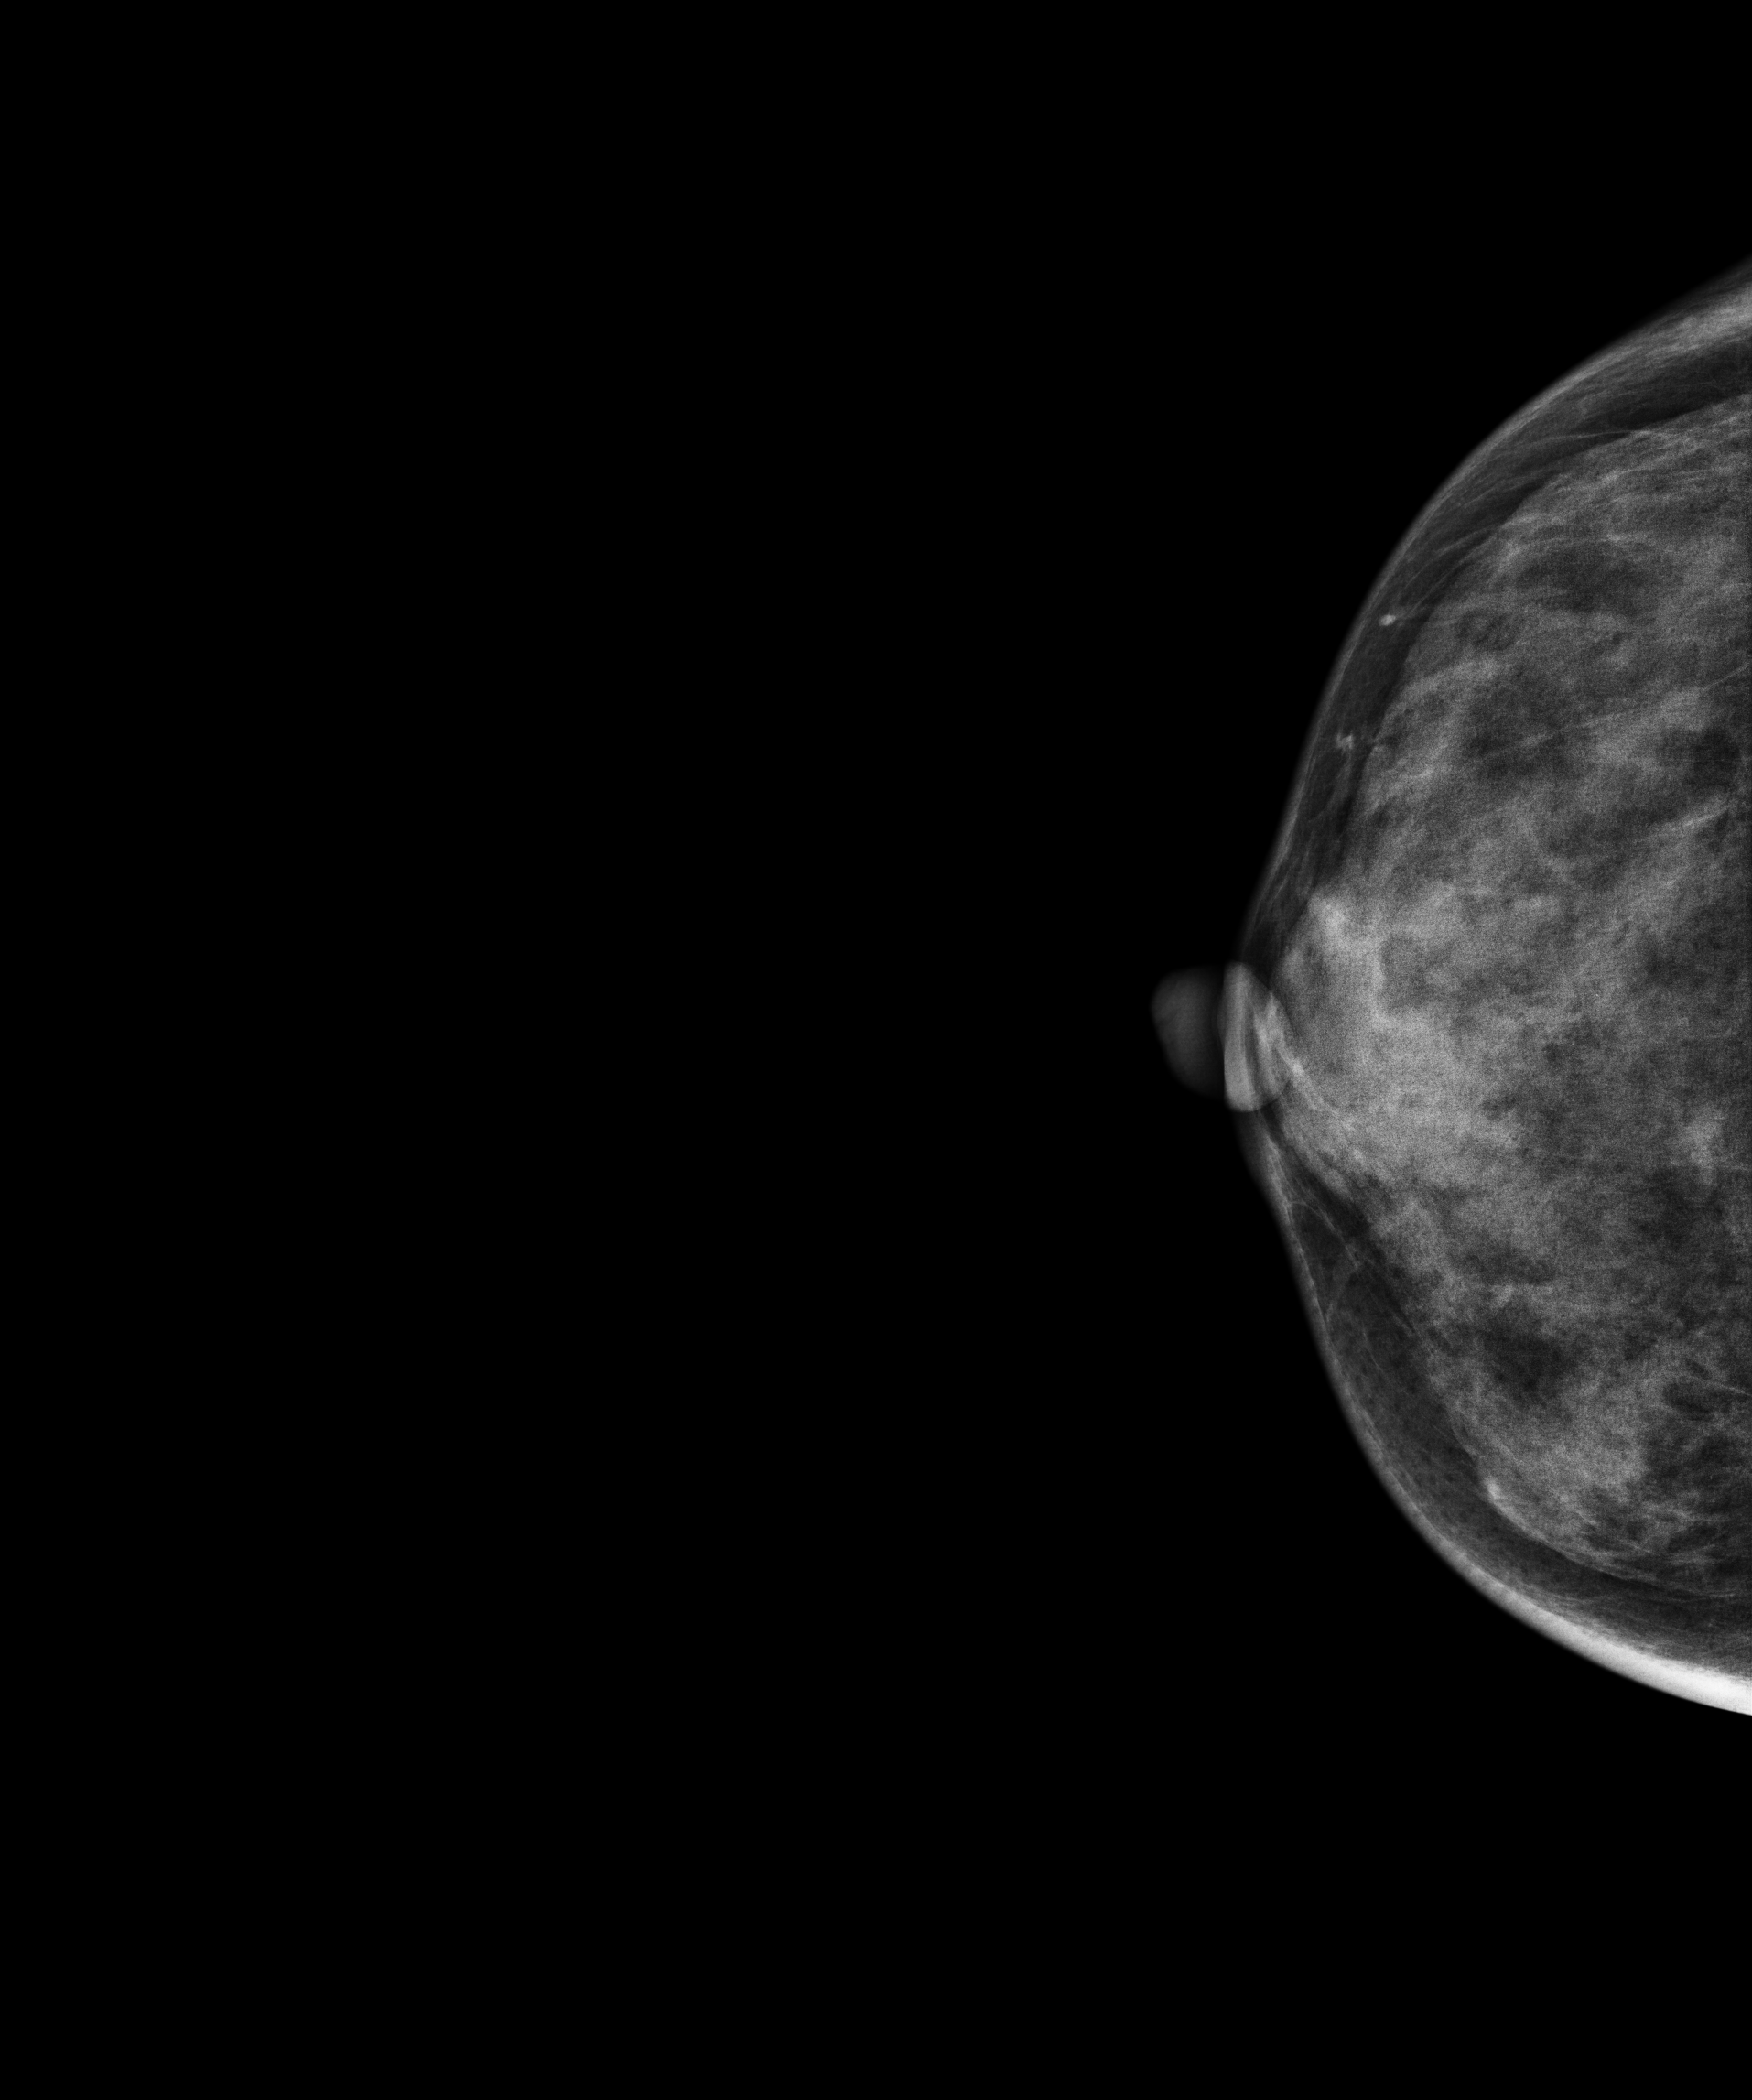
Mammogram, right breast, CC view. 46 y/o patient.
Contralateral breast — no documented abnormality on this side.